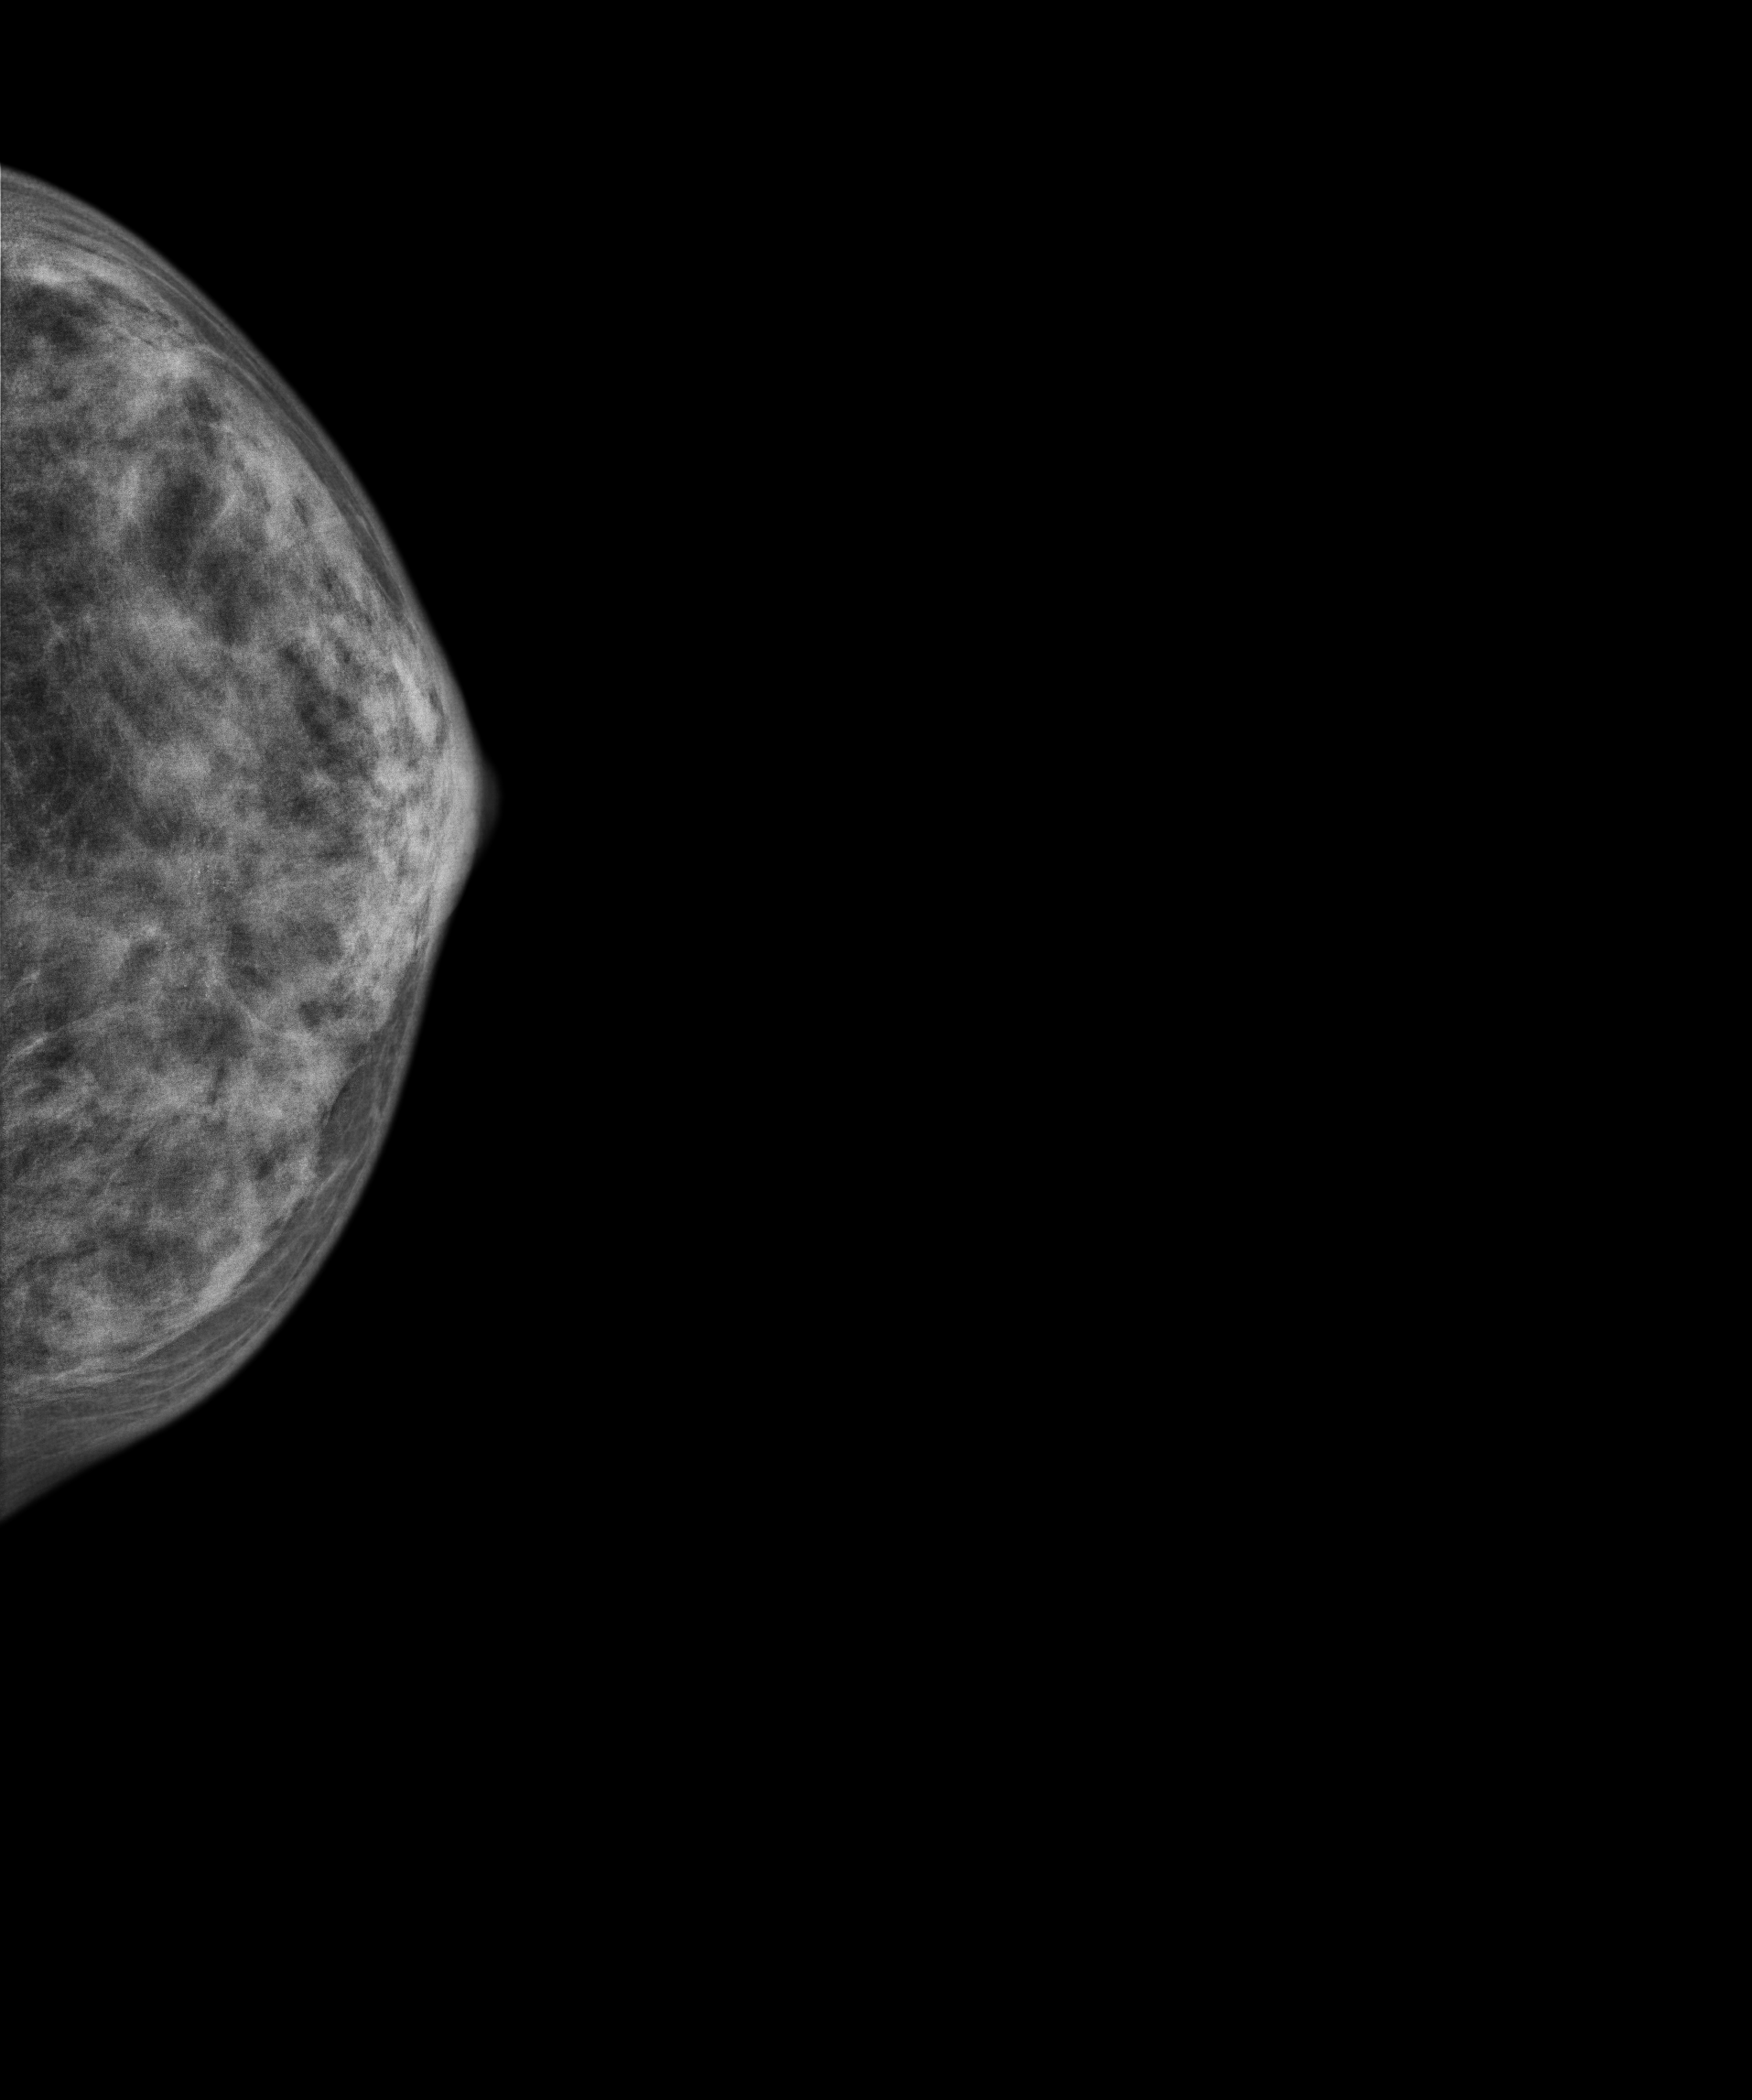
Left-breast mammogram, cranio-caudal. 44-year-old patient.
This breast has a mass and calcifications, biopsy-proven malignant. Molecular subtype: luminal A.